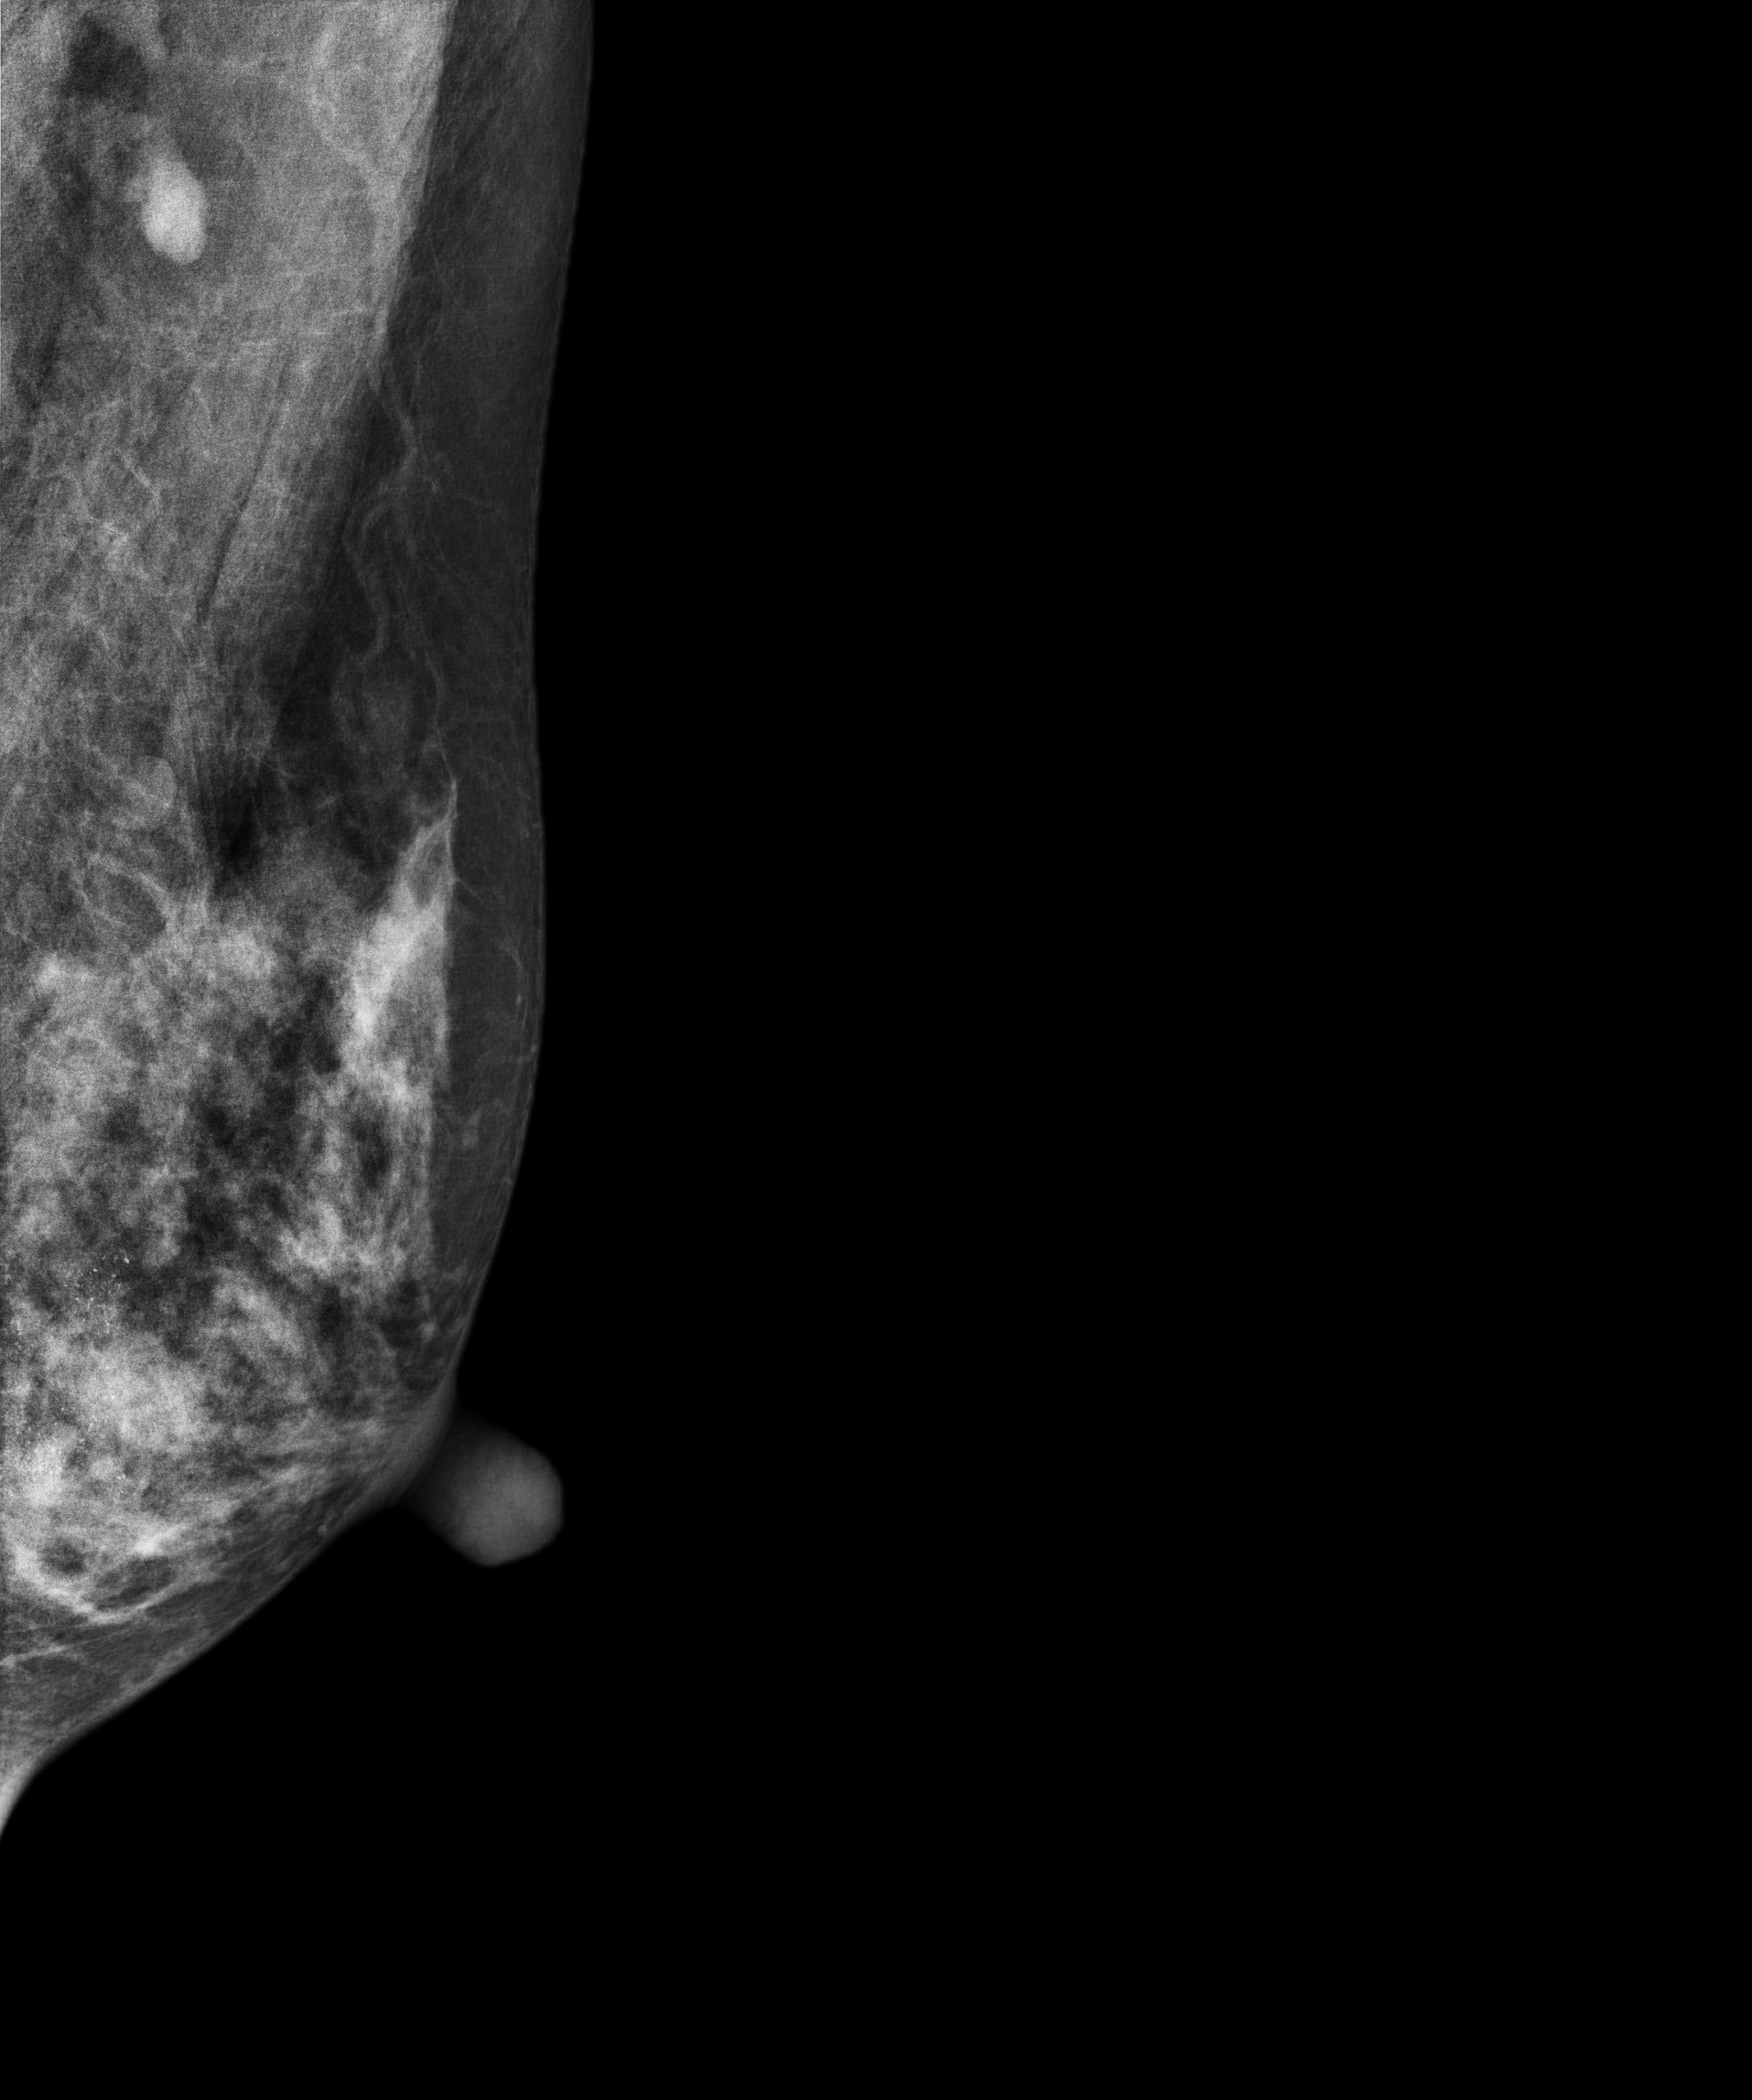
Mammogram, left breast, MLO view. 41-year-old patient.
This breast has a mass and calcifications, biopsy-proven malignant.